CC mammogram of the left breast. Patient age 36.
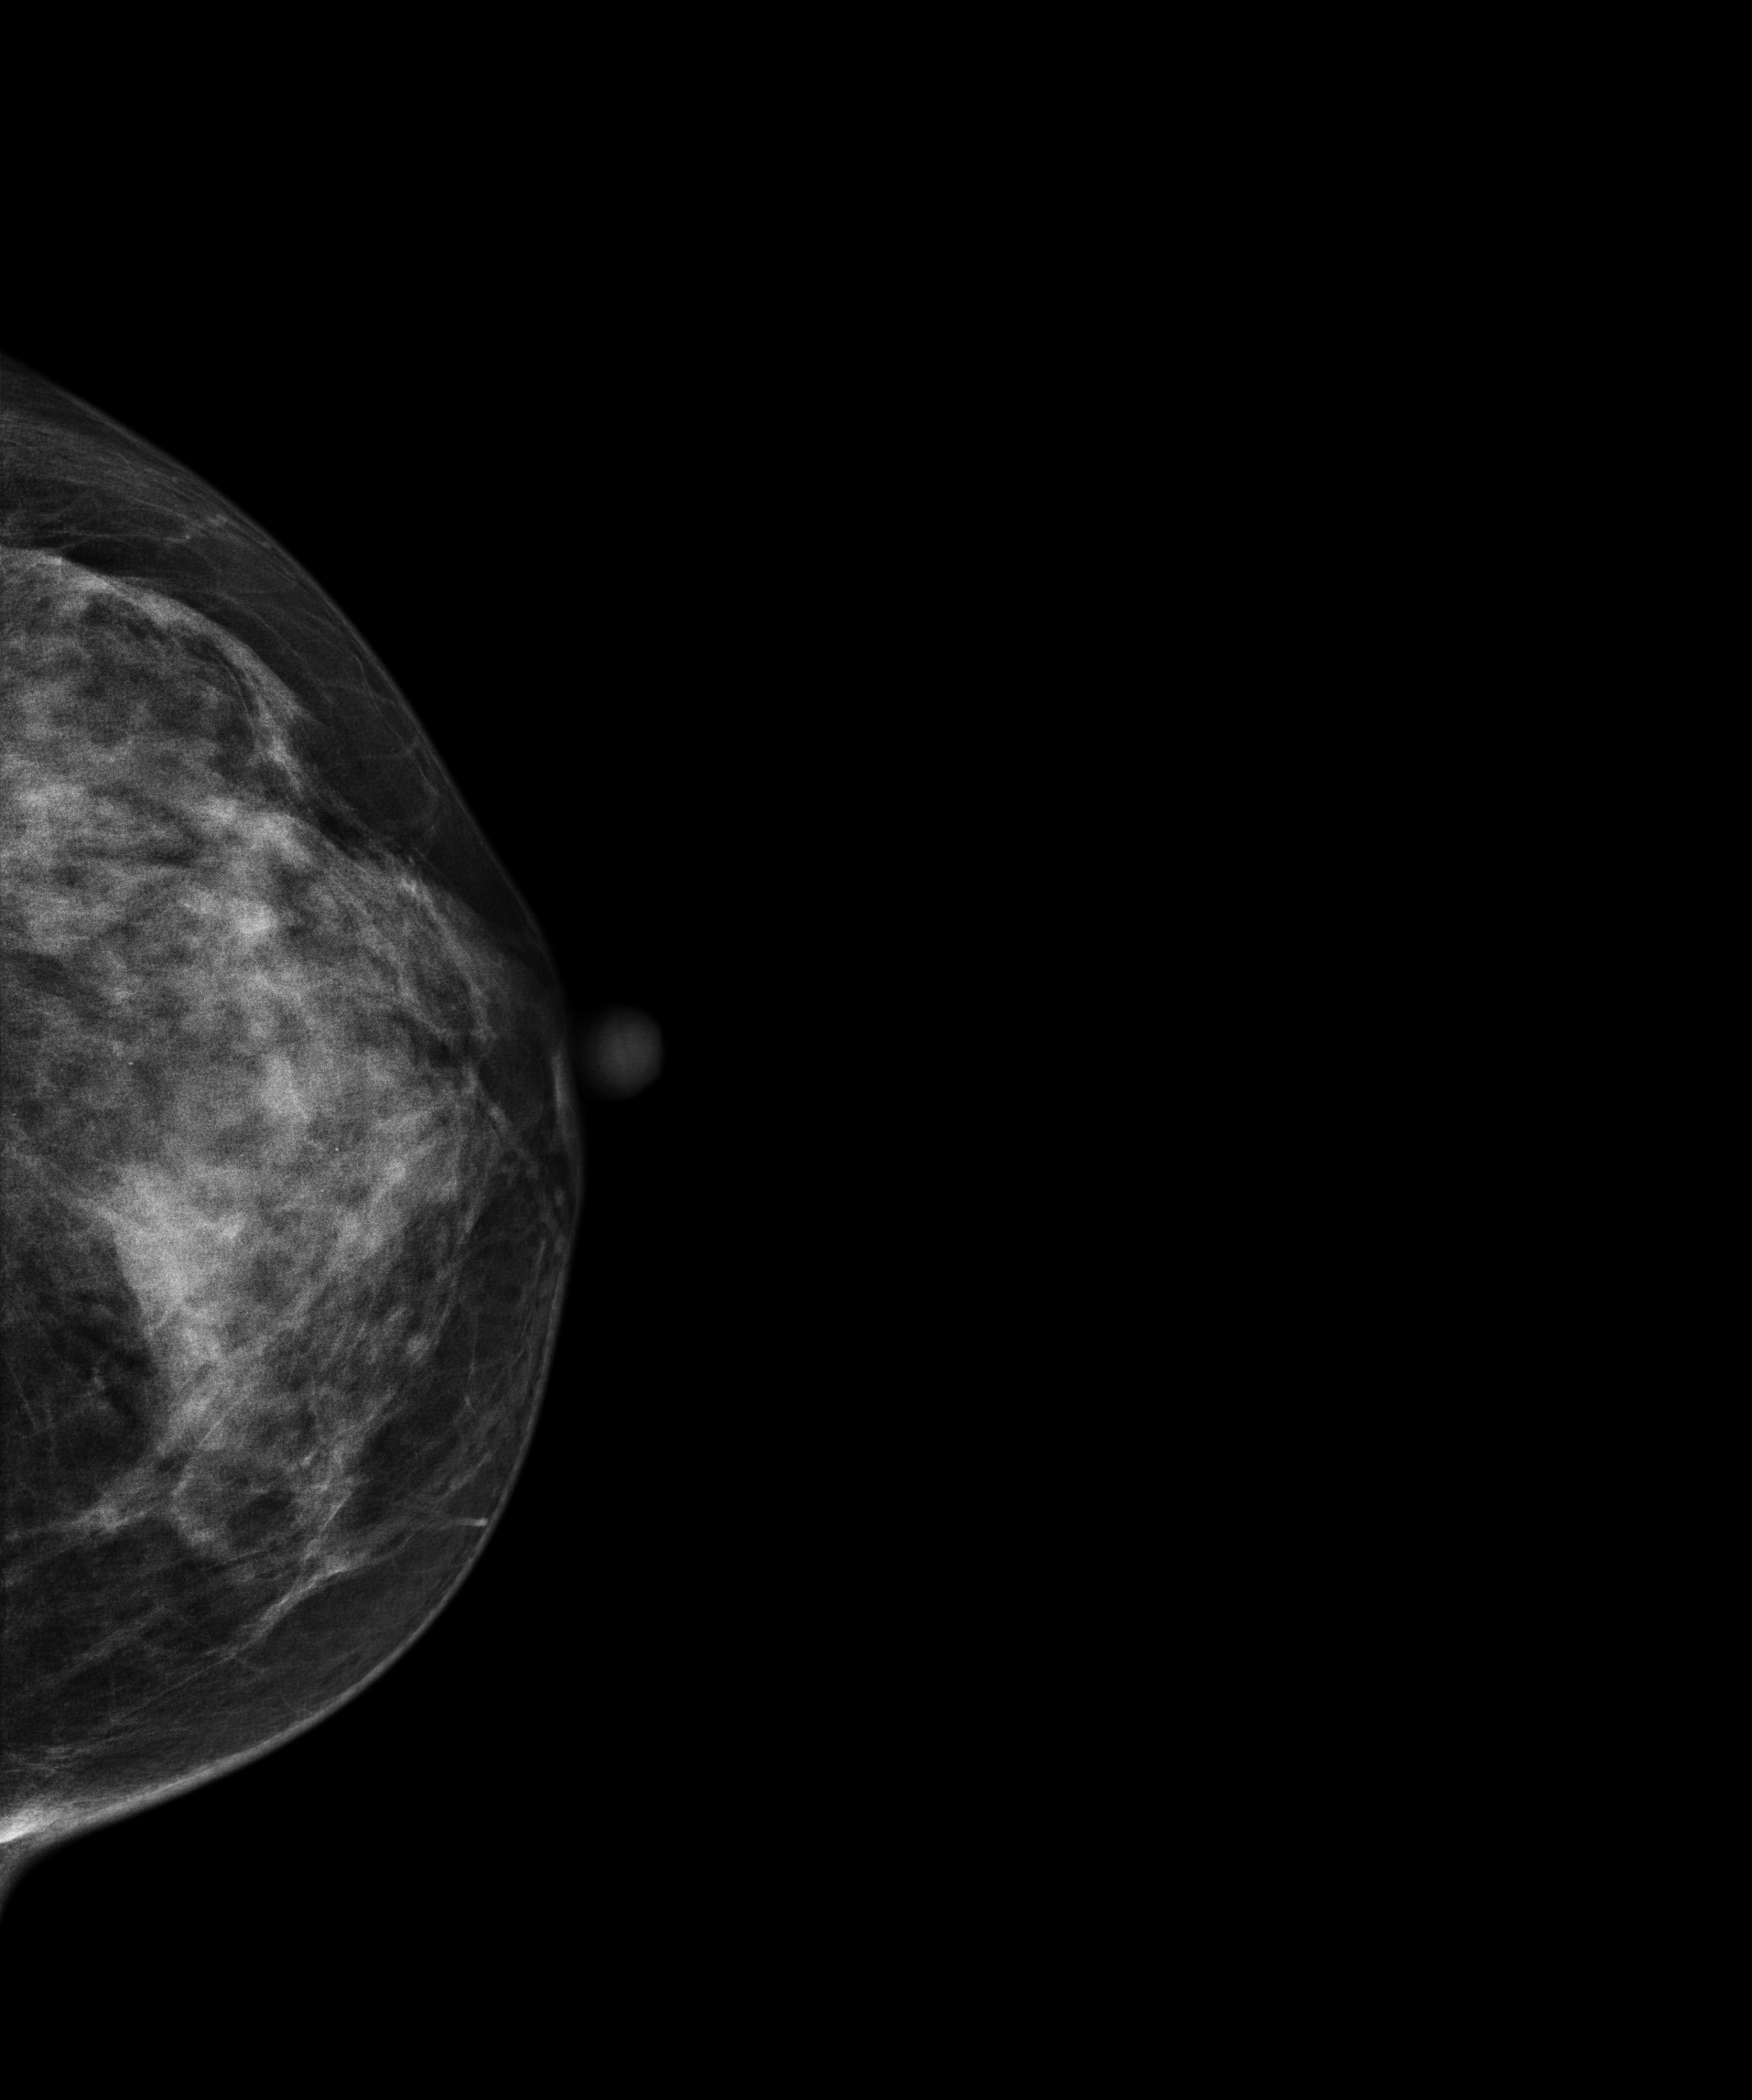
Contralateral breast — no documented abnormality on this side.